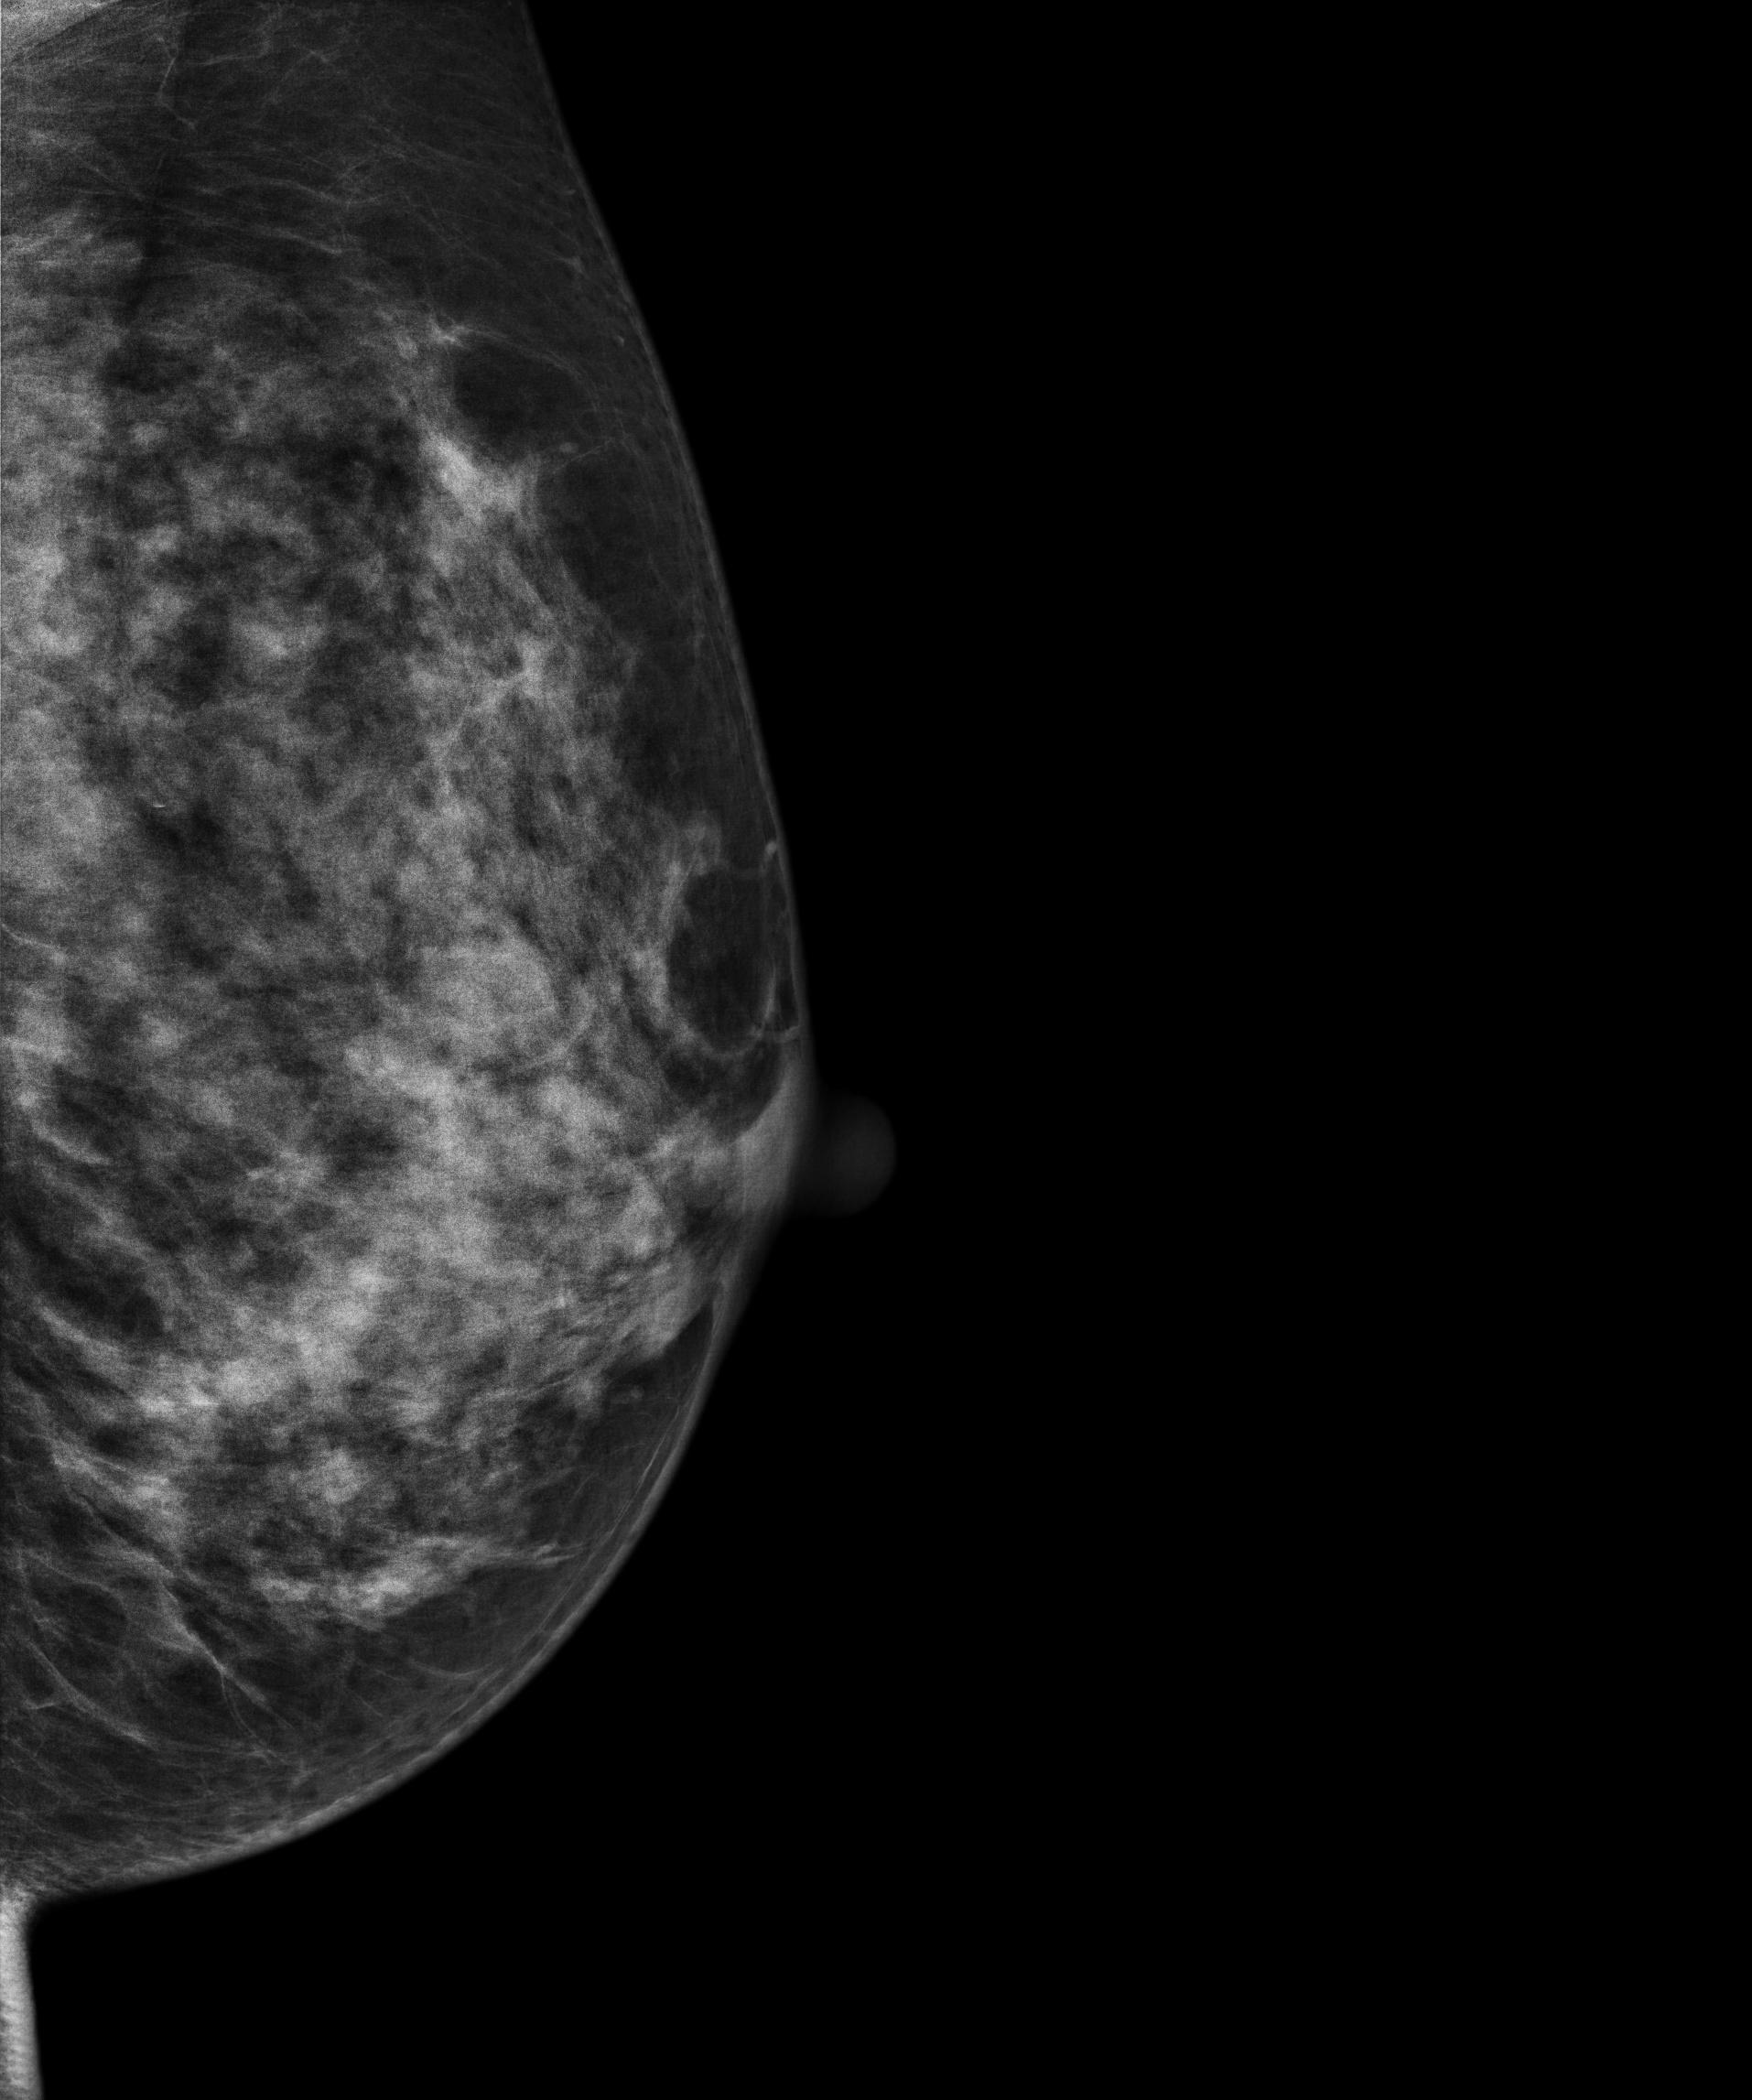
MLO mammogram of the left breast. 48 y/o patient.
Contralateral breast — no documented abnormality on this side.